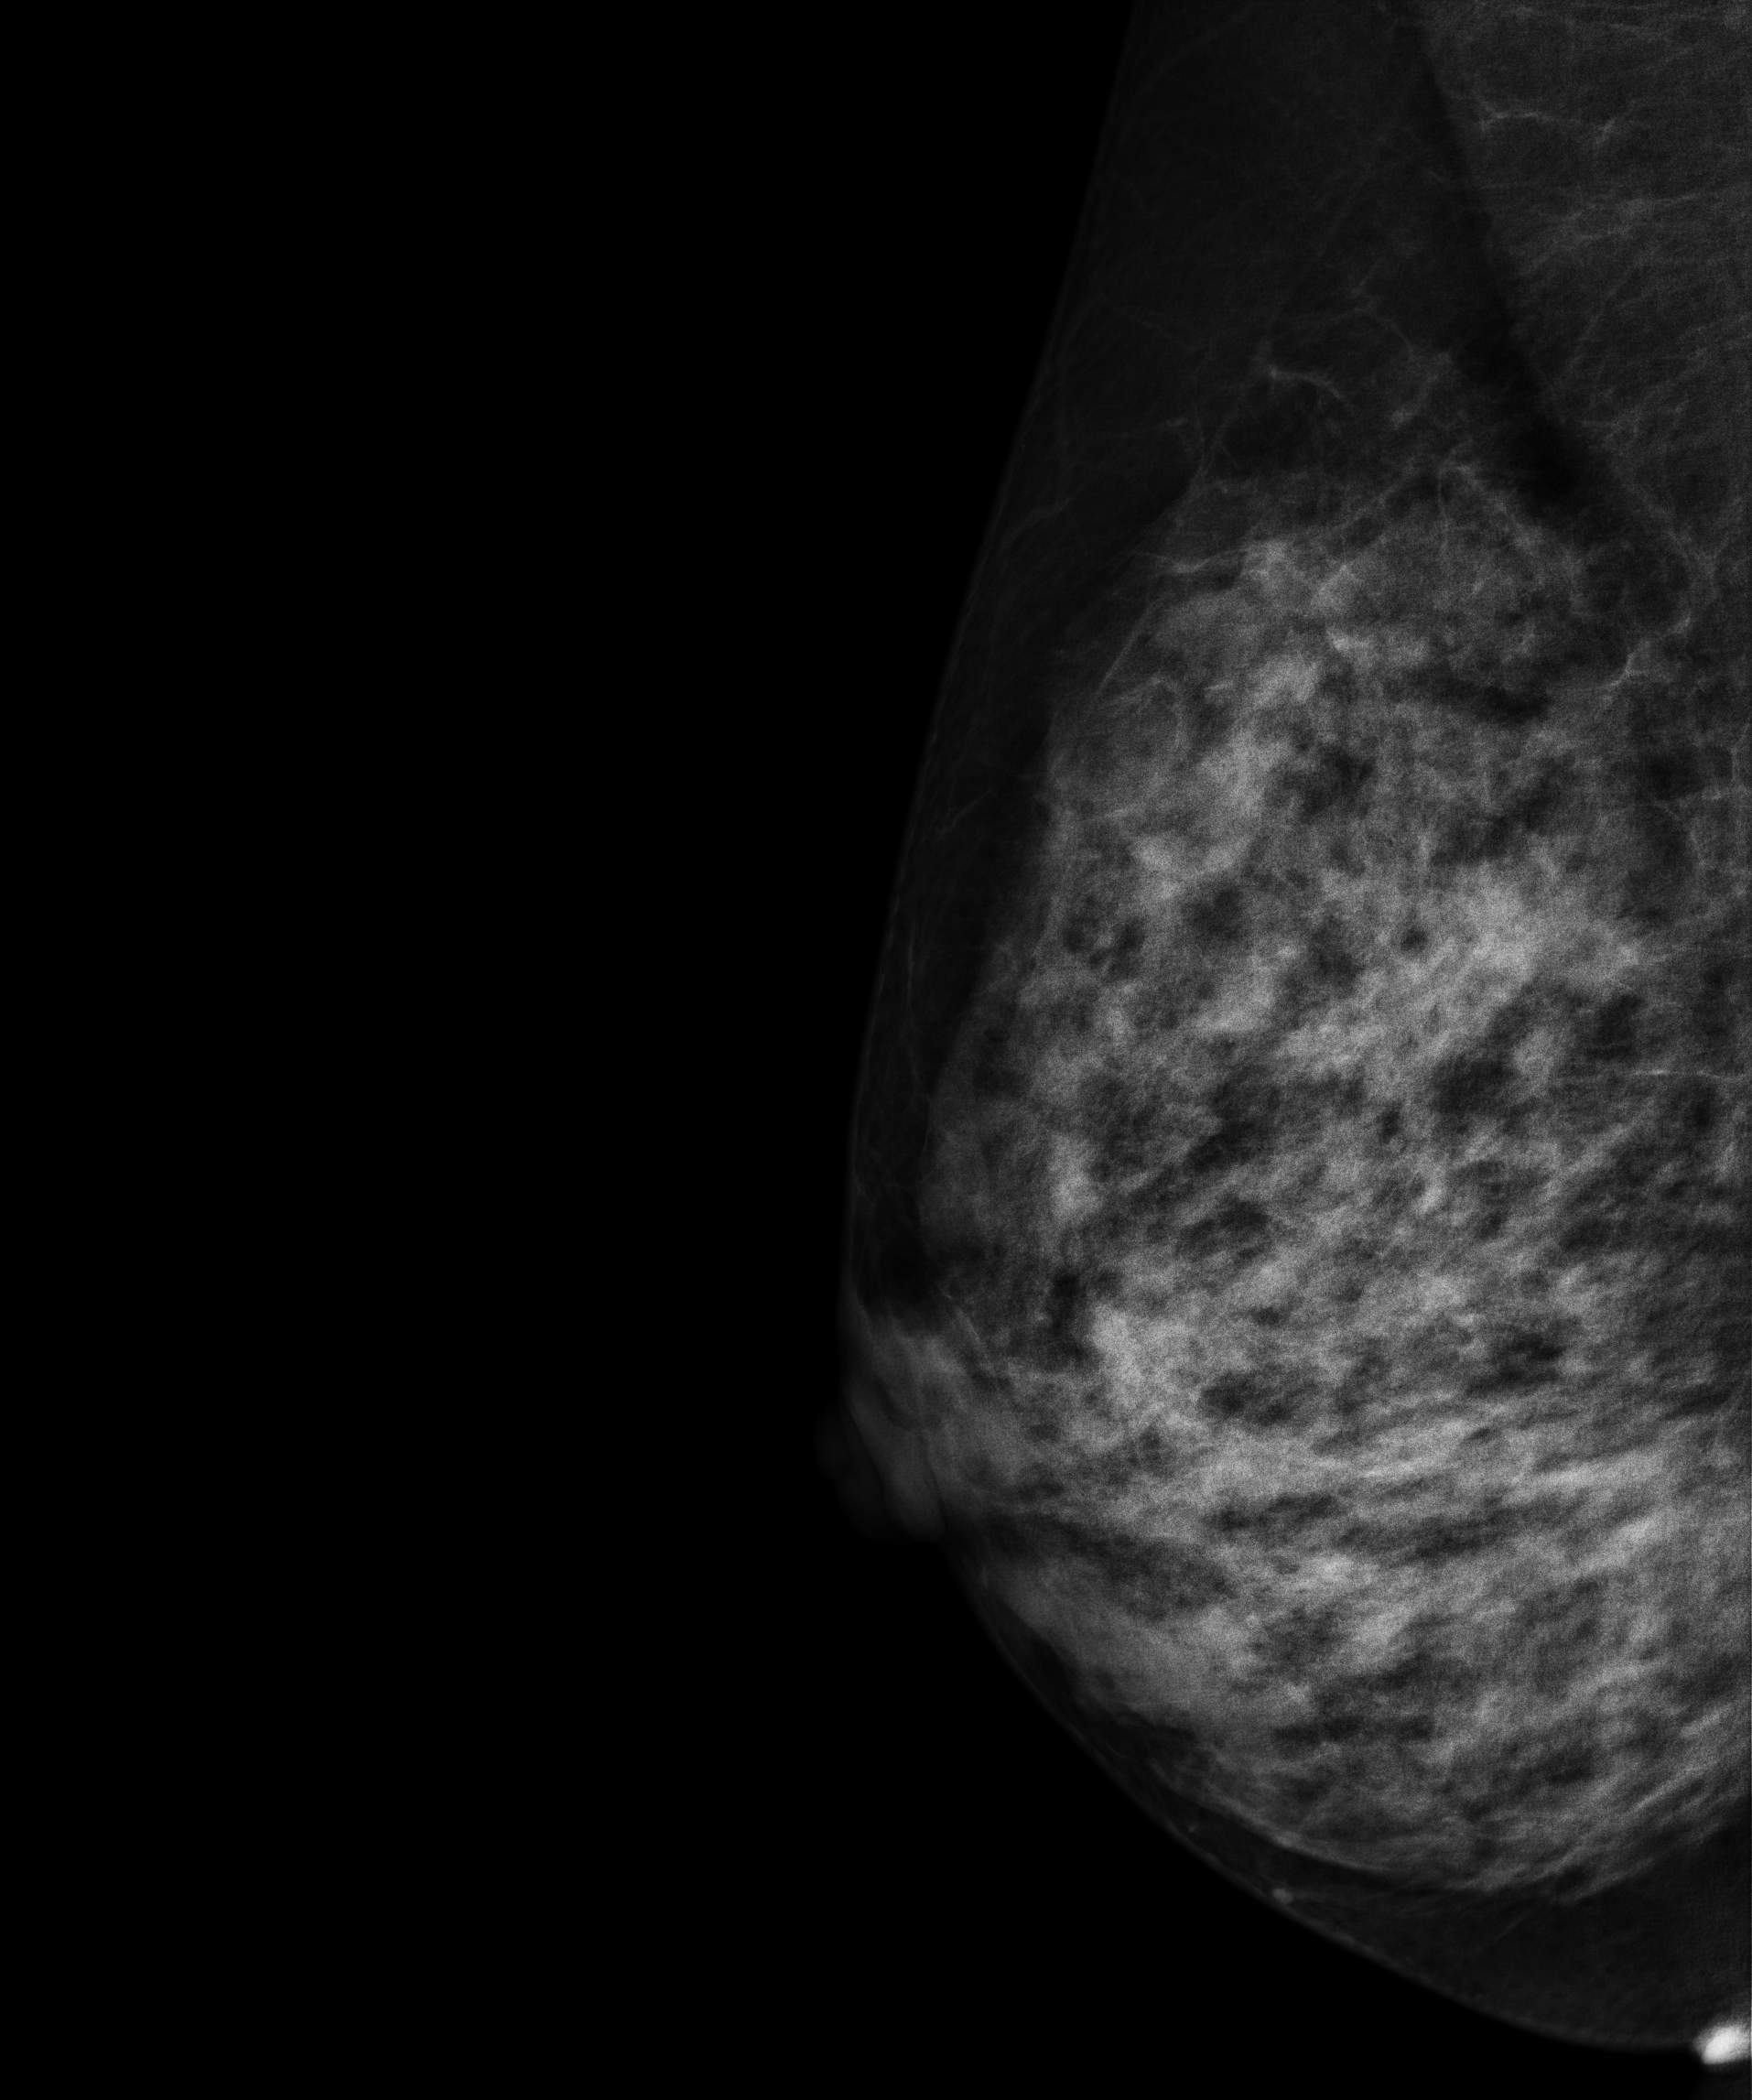
Mammogram, right breast, medio-lateral oblique view. 47-year-old patient.
Contralateral breast — no documented abnormality on this side.